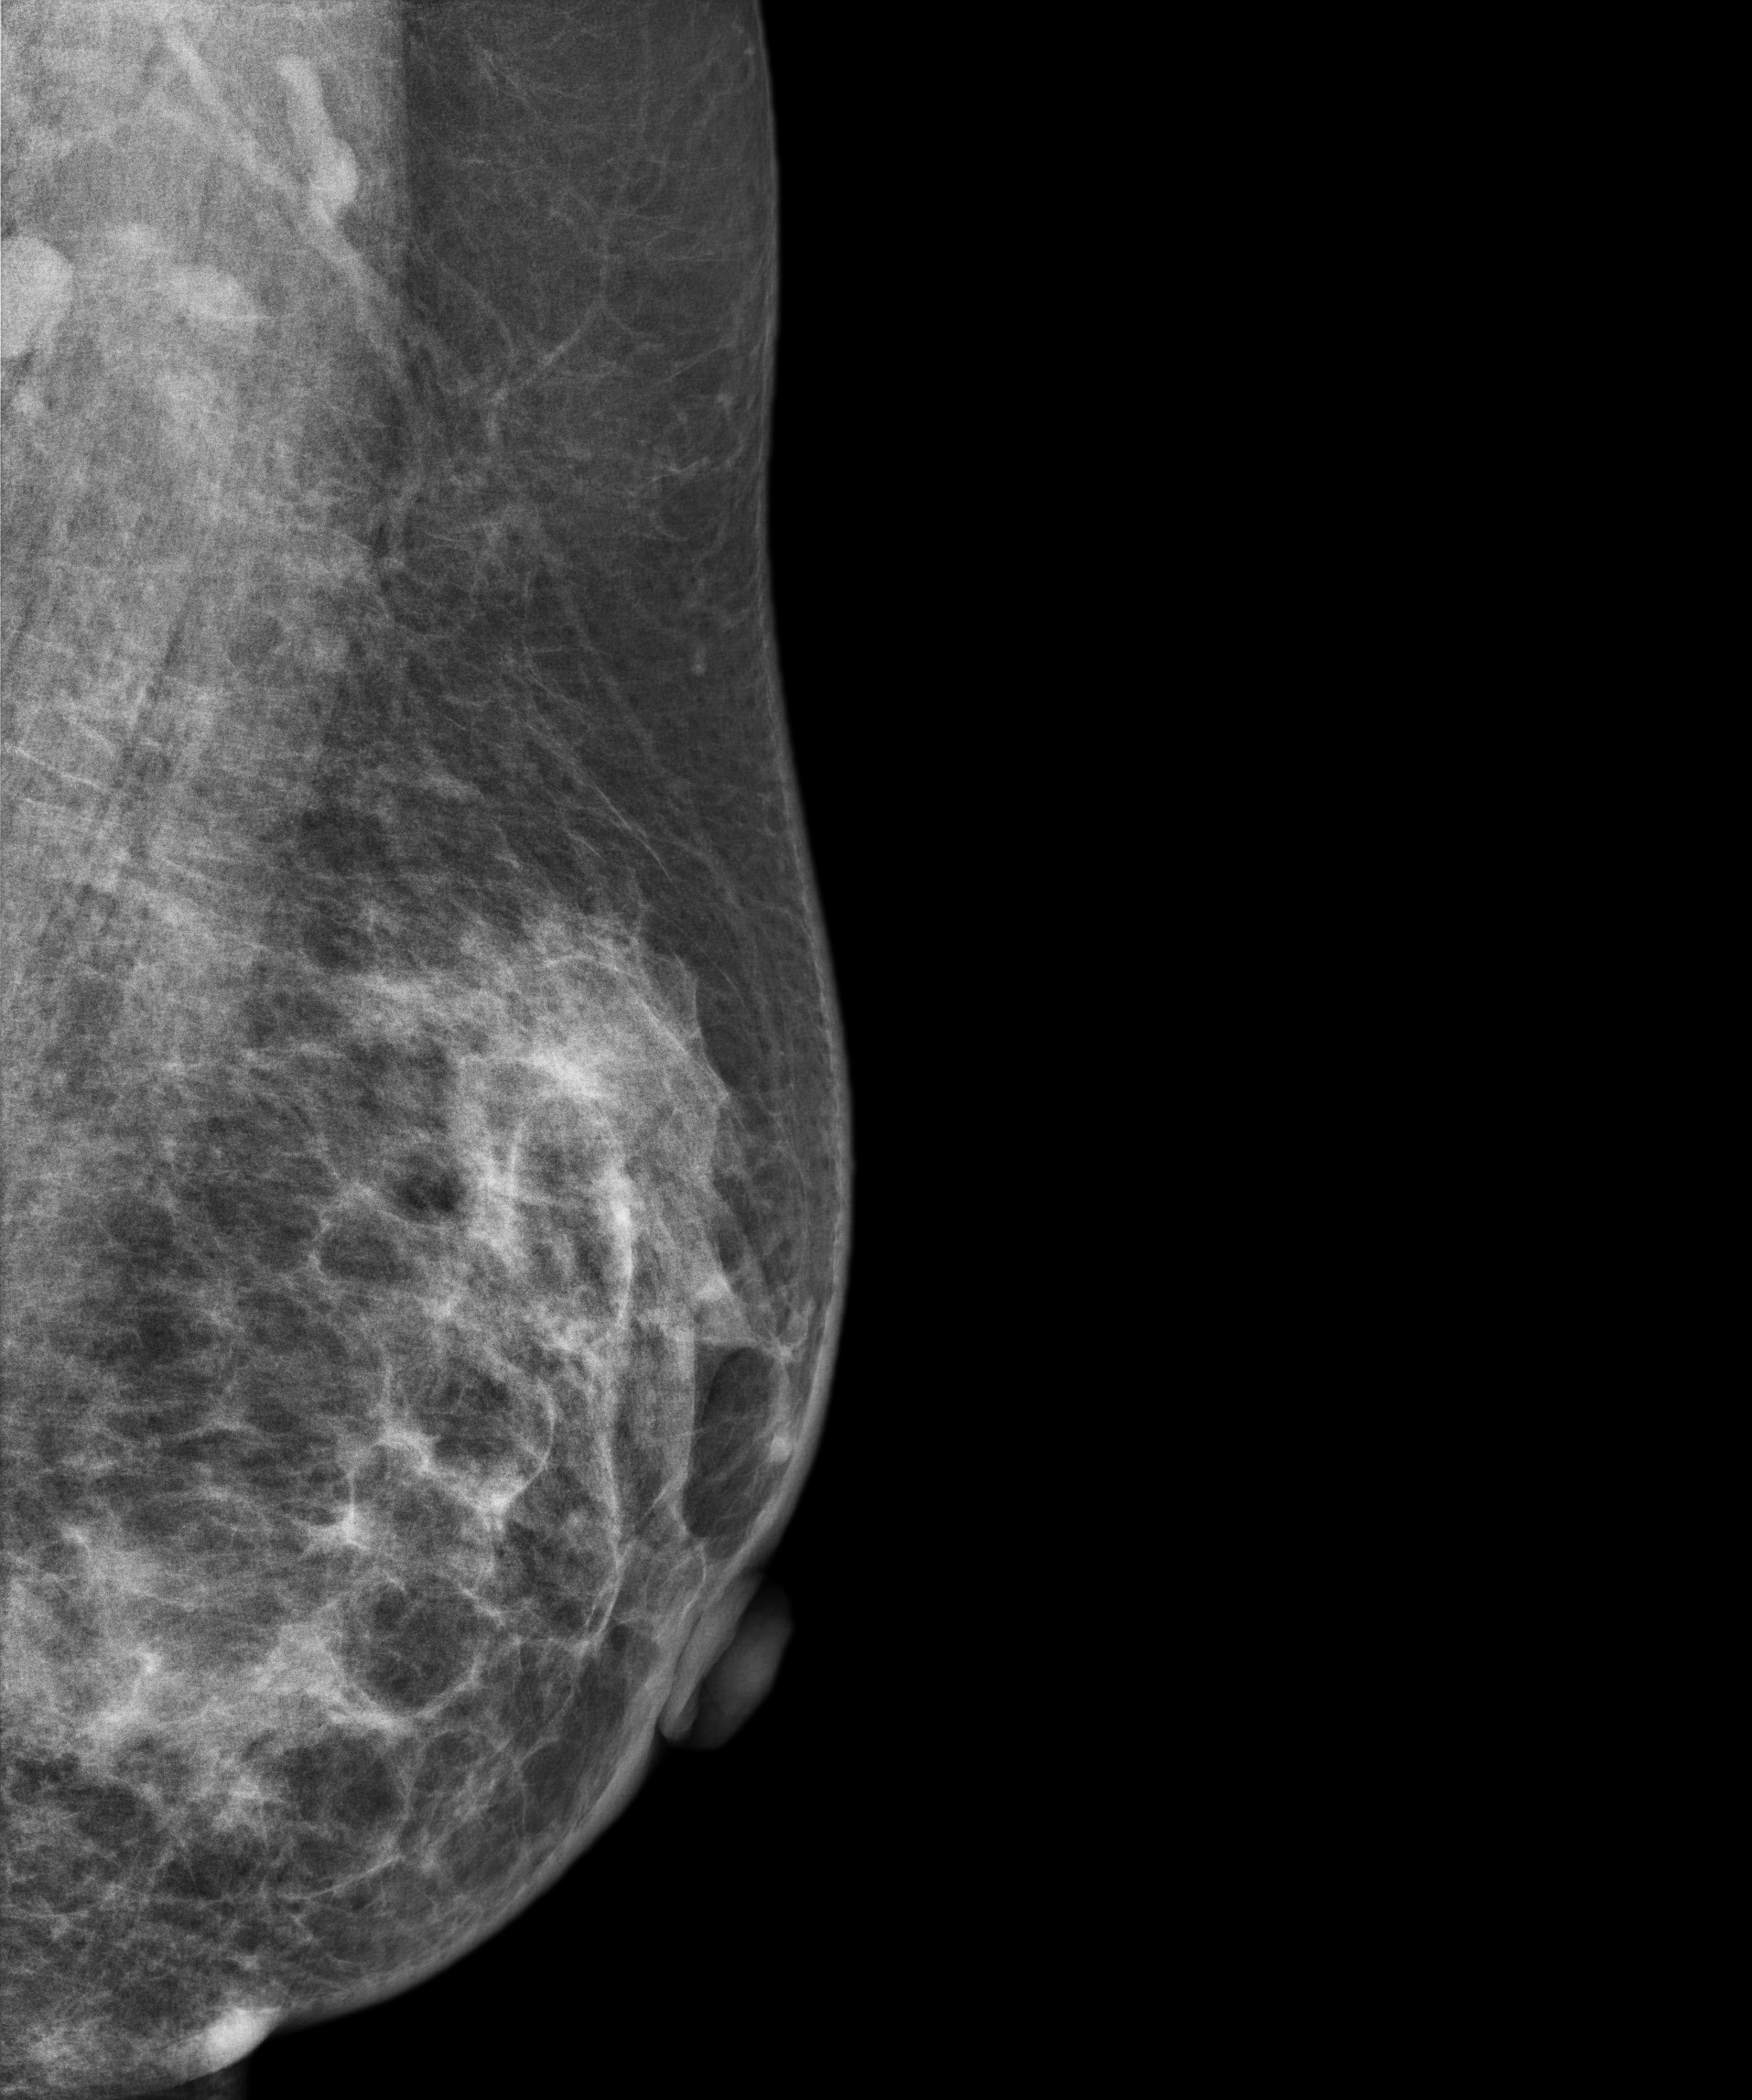
Left-breast mammogram, medio-lateral oblique. 48-year-old patient.
This breast has a mass, biopsy-confirmed malignant. Molecular subtype: luminal B.